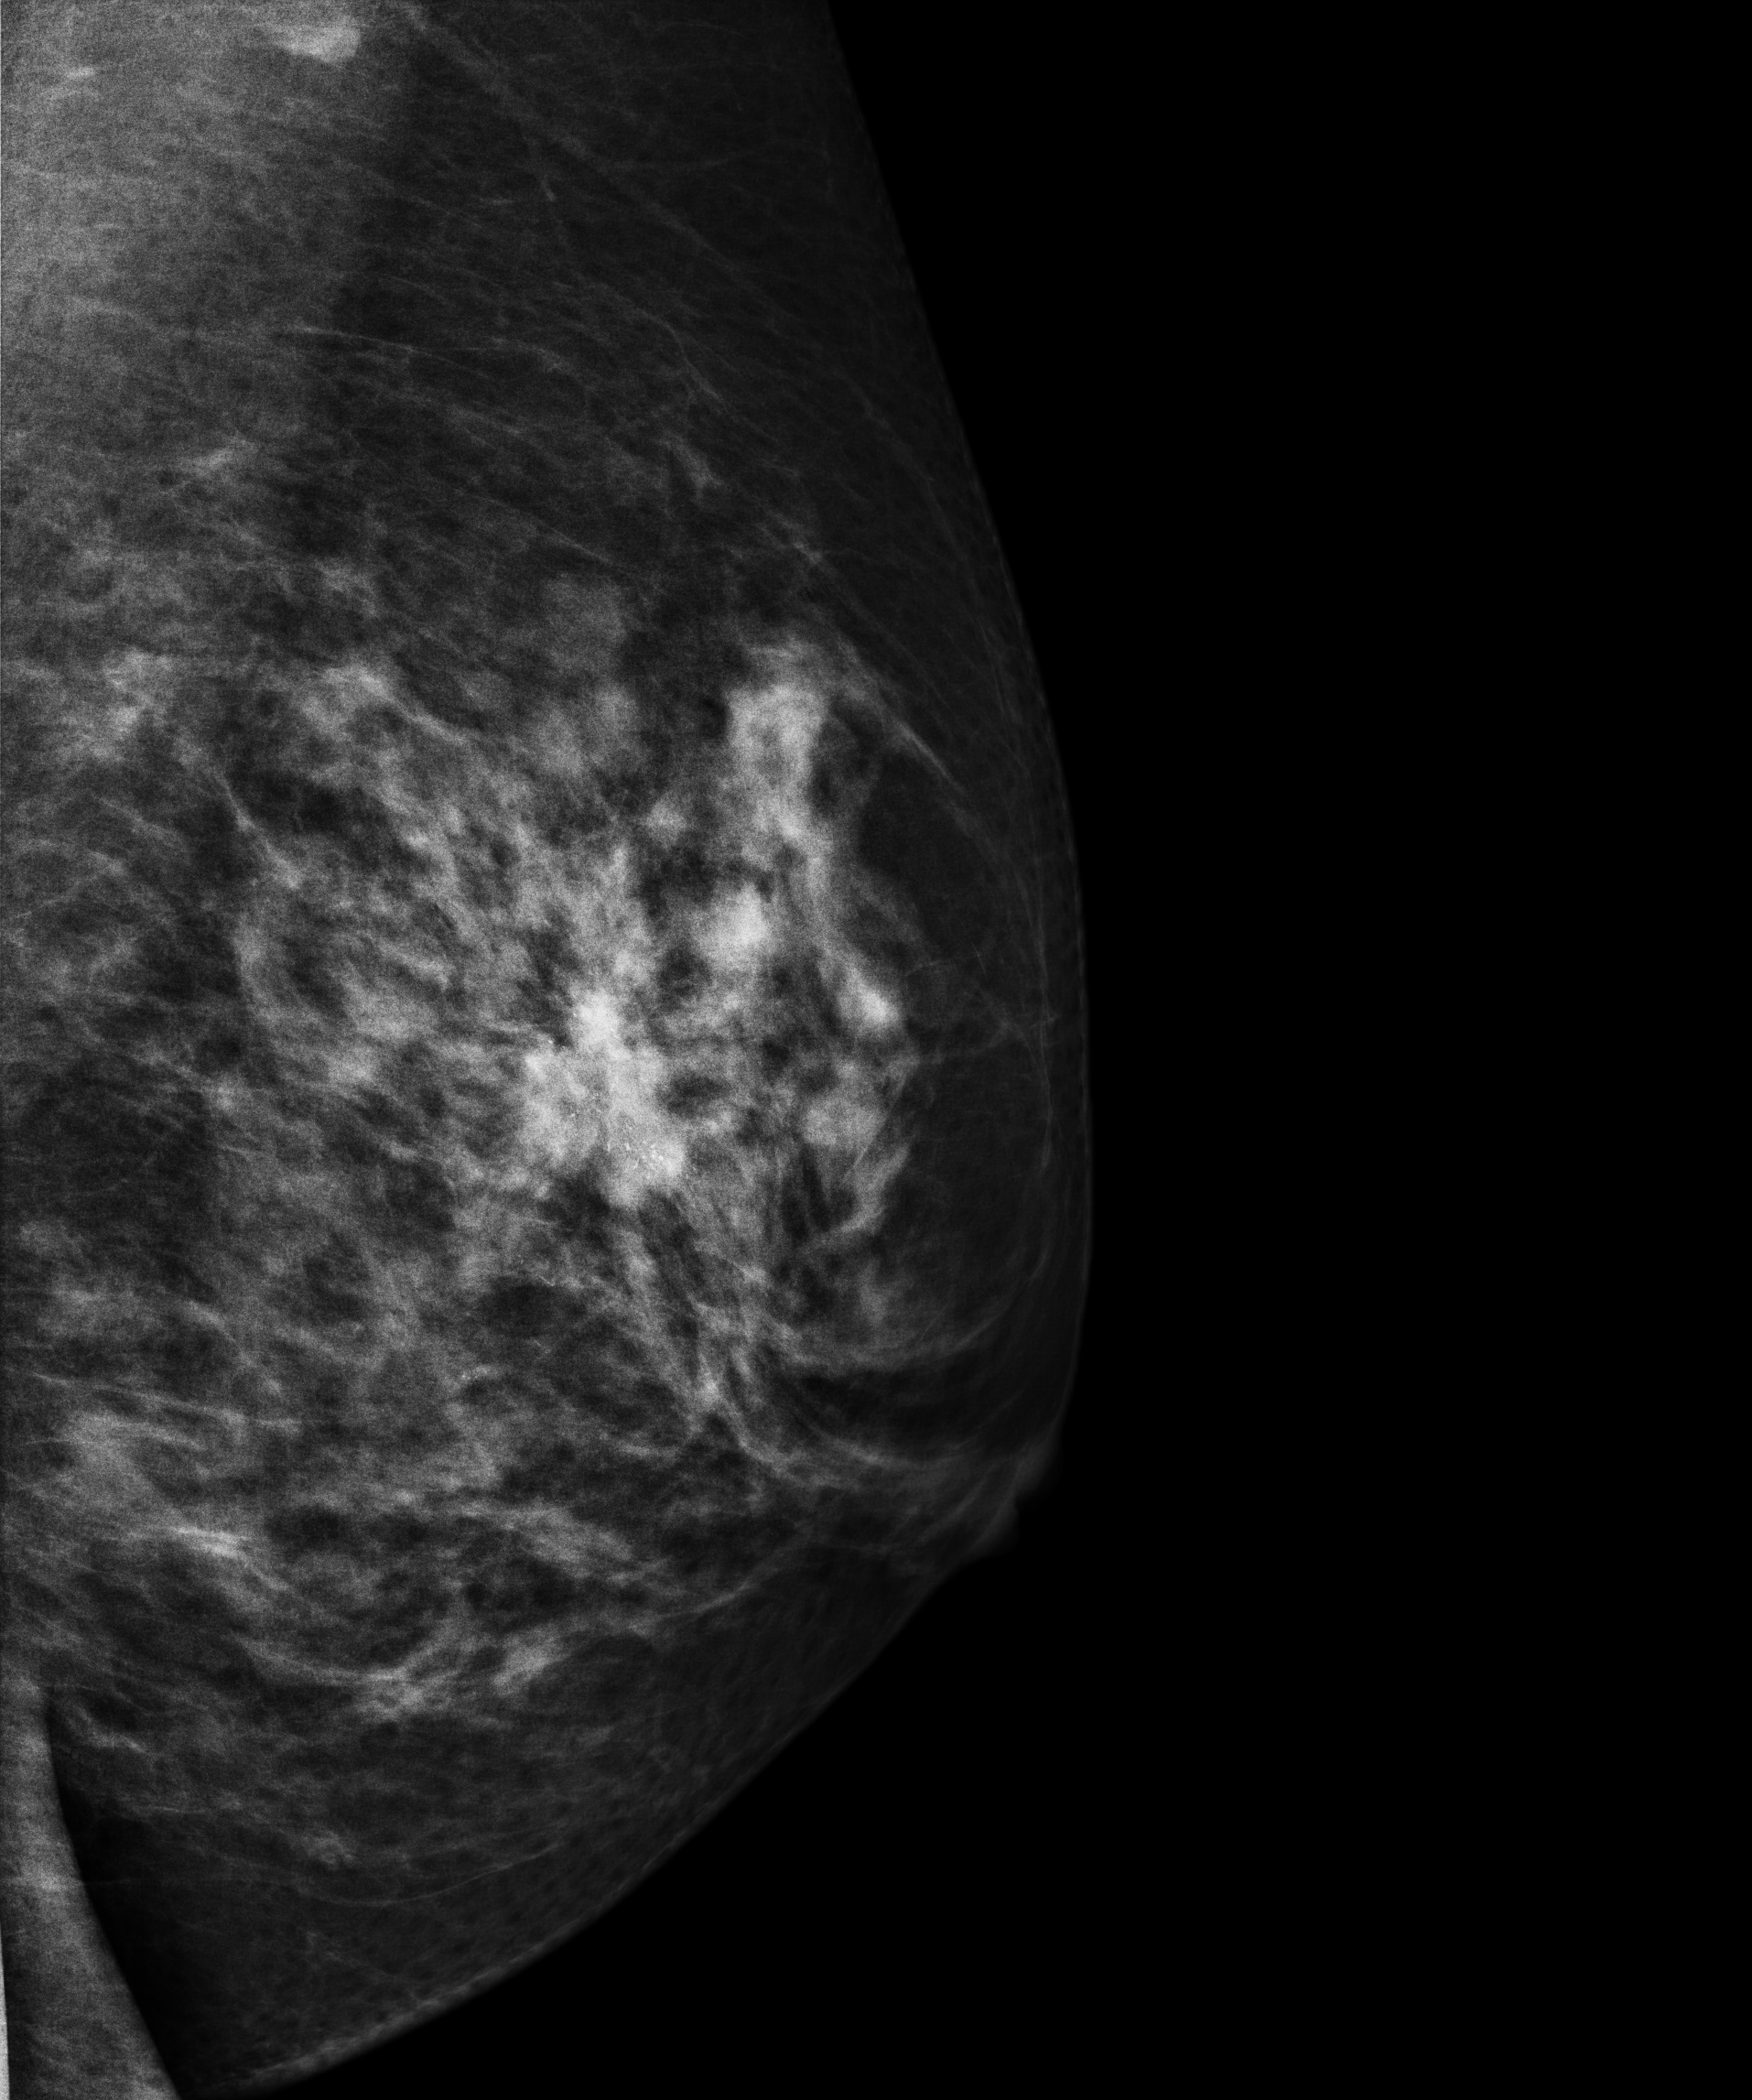
Mammogram — left medio-lateral oblique. 46 y/o patient.
This breast has a mass and calcifications, histologically confirmed malignant. Molecular subtype: luminal B.